Digital mammography. Left breast, medio-lateral oblique projection. Patient age 42.
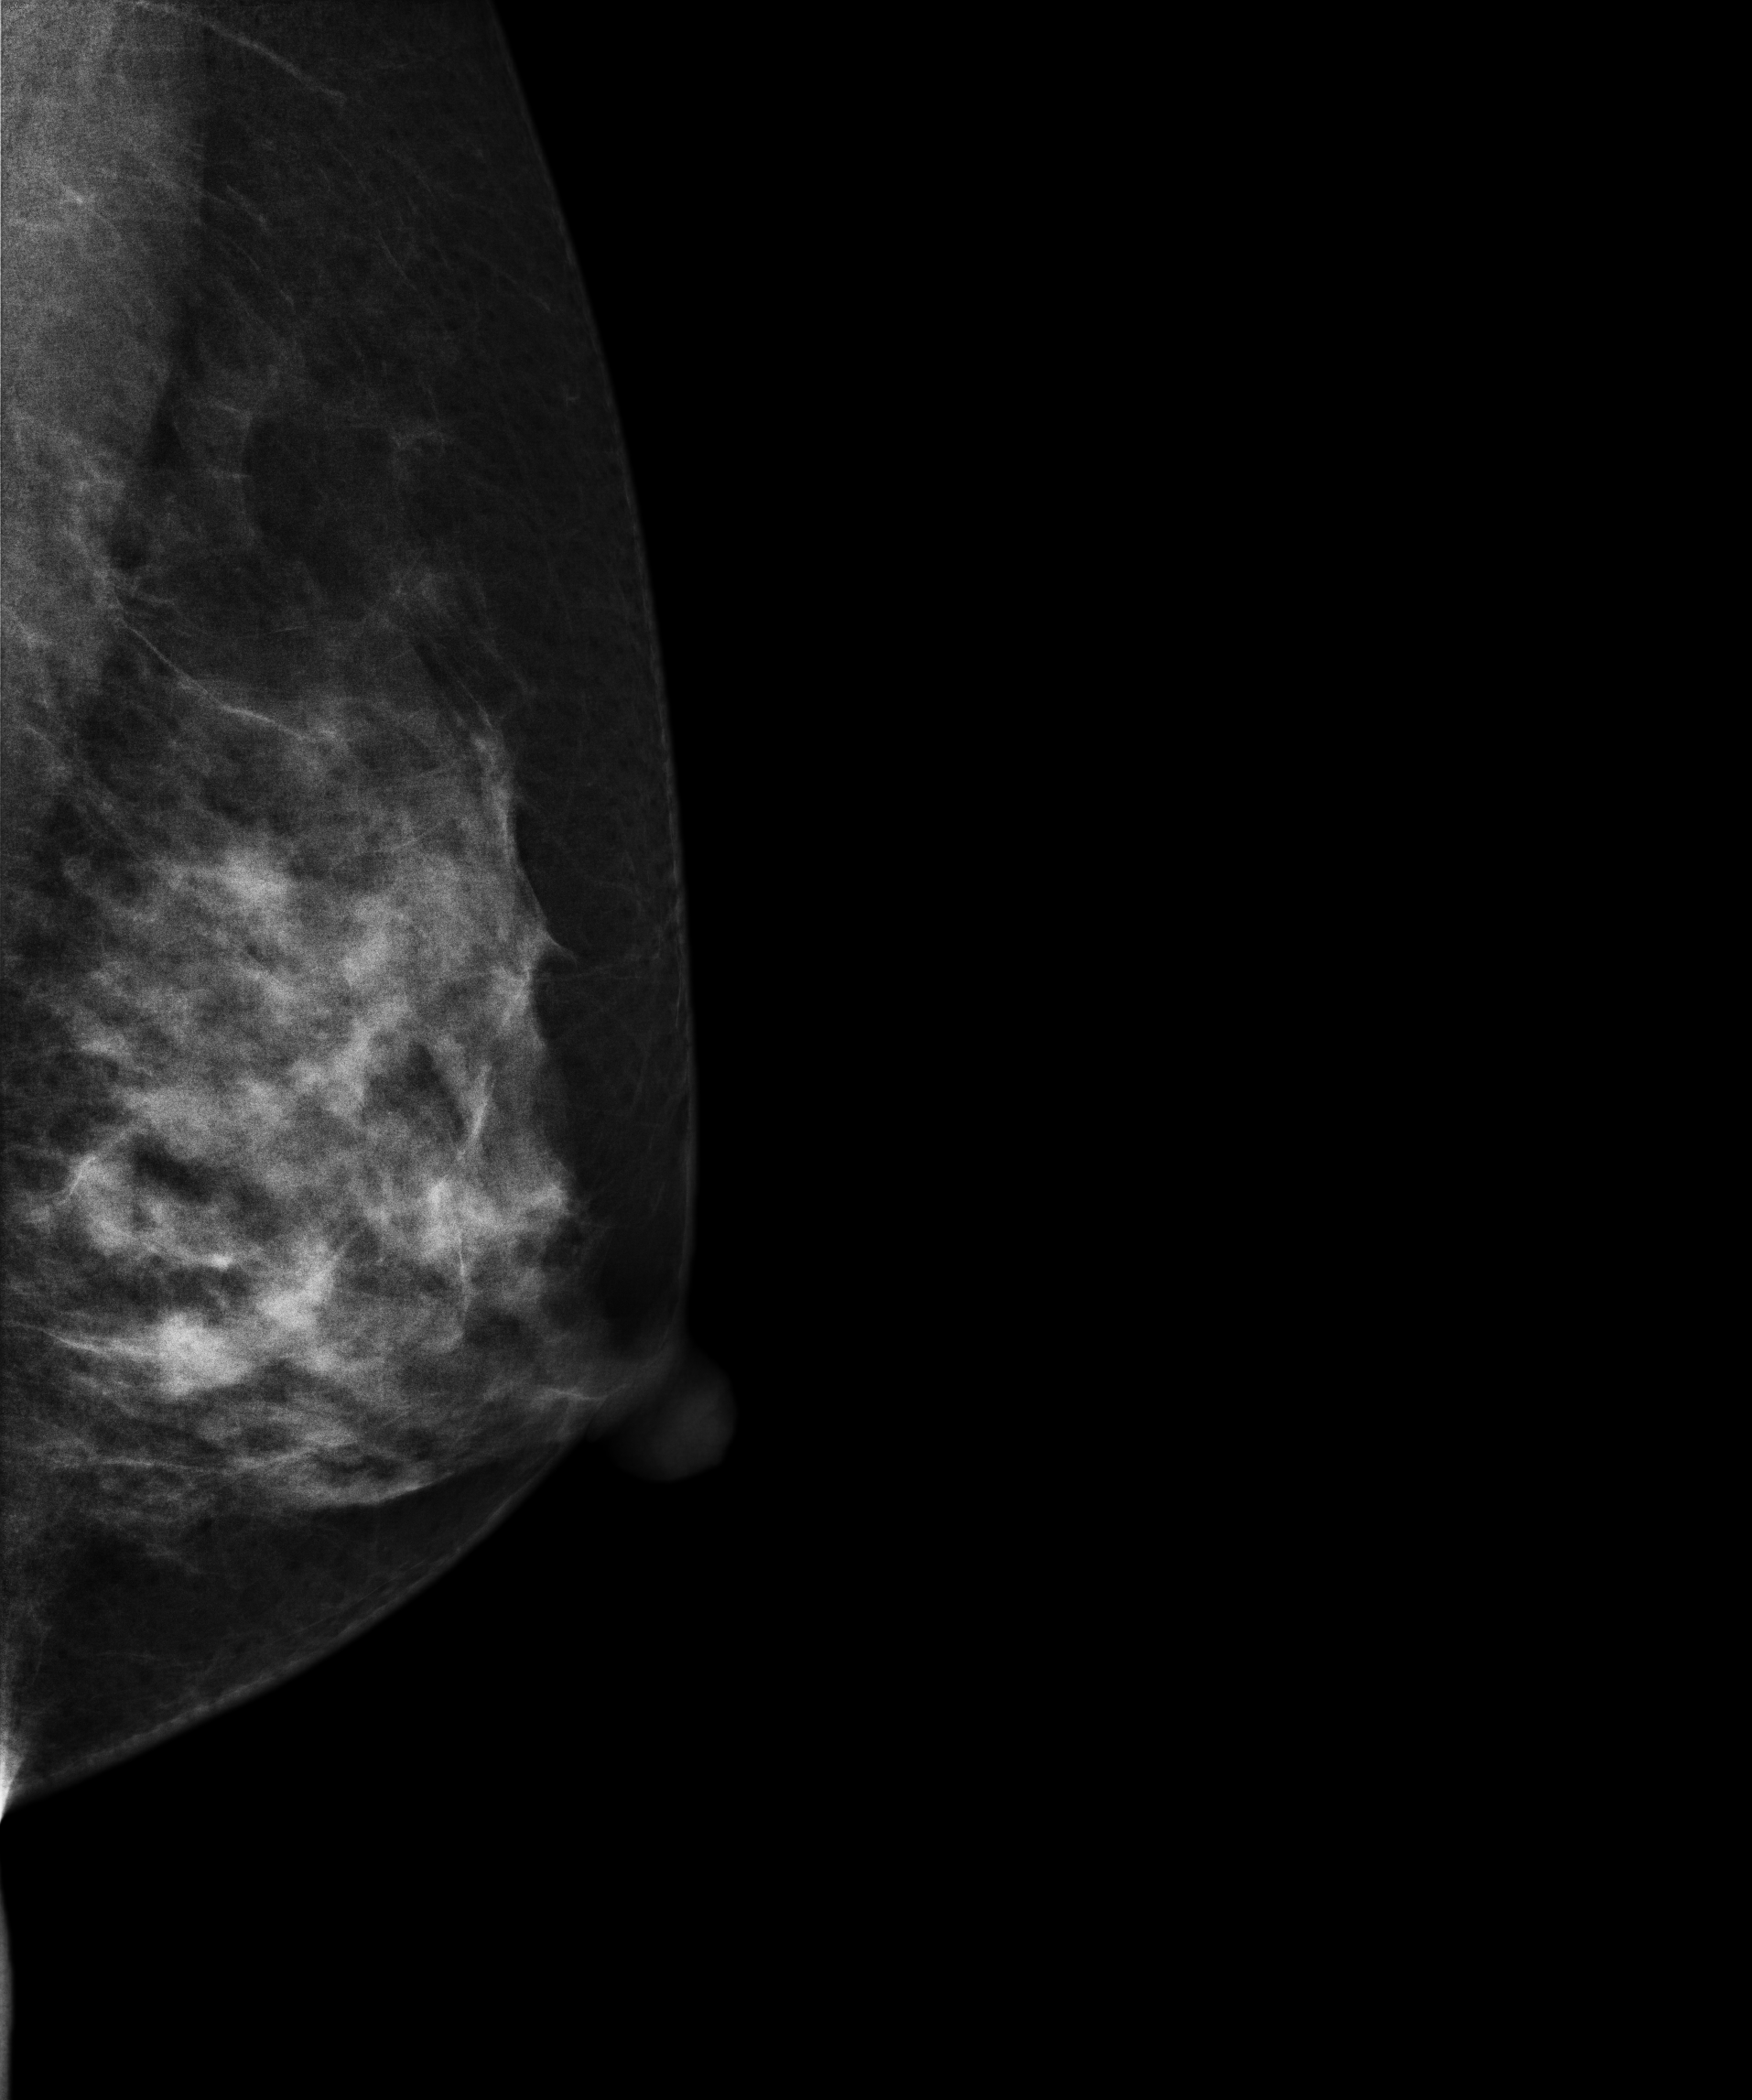
Contralateral breast — no documented abnormality on this side.